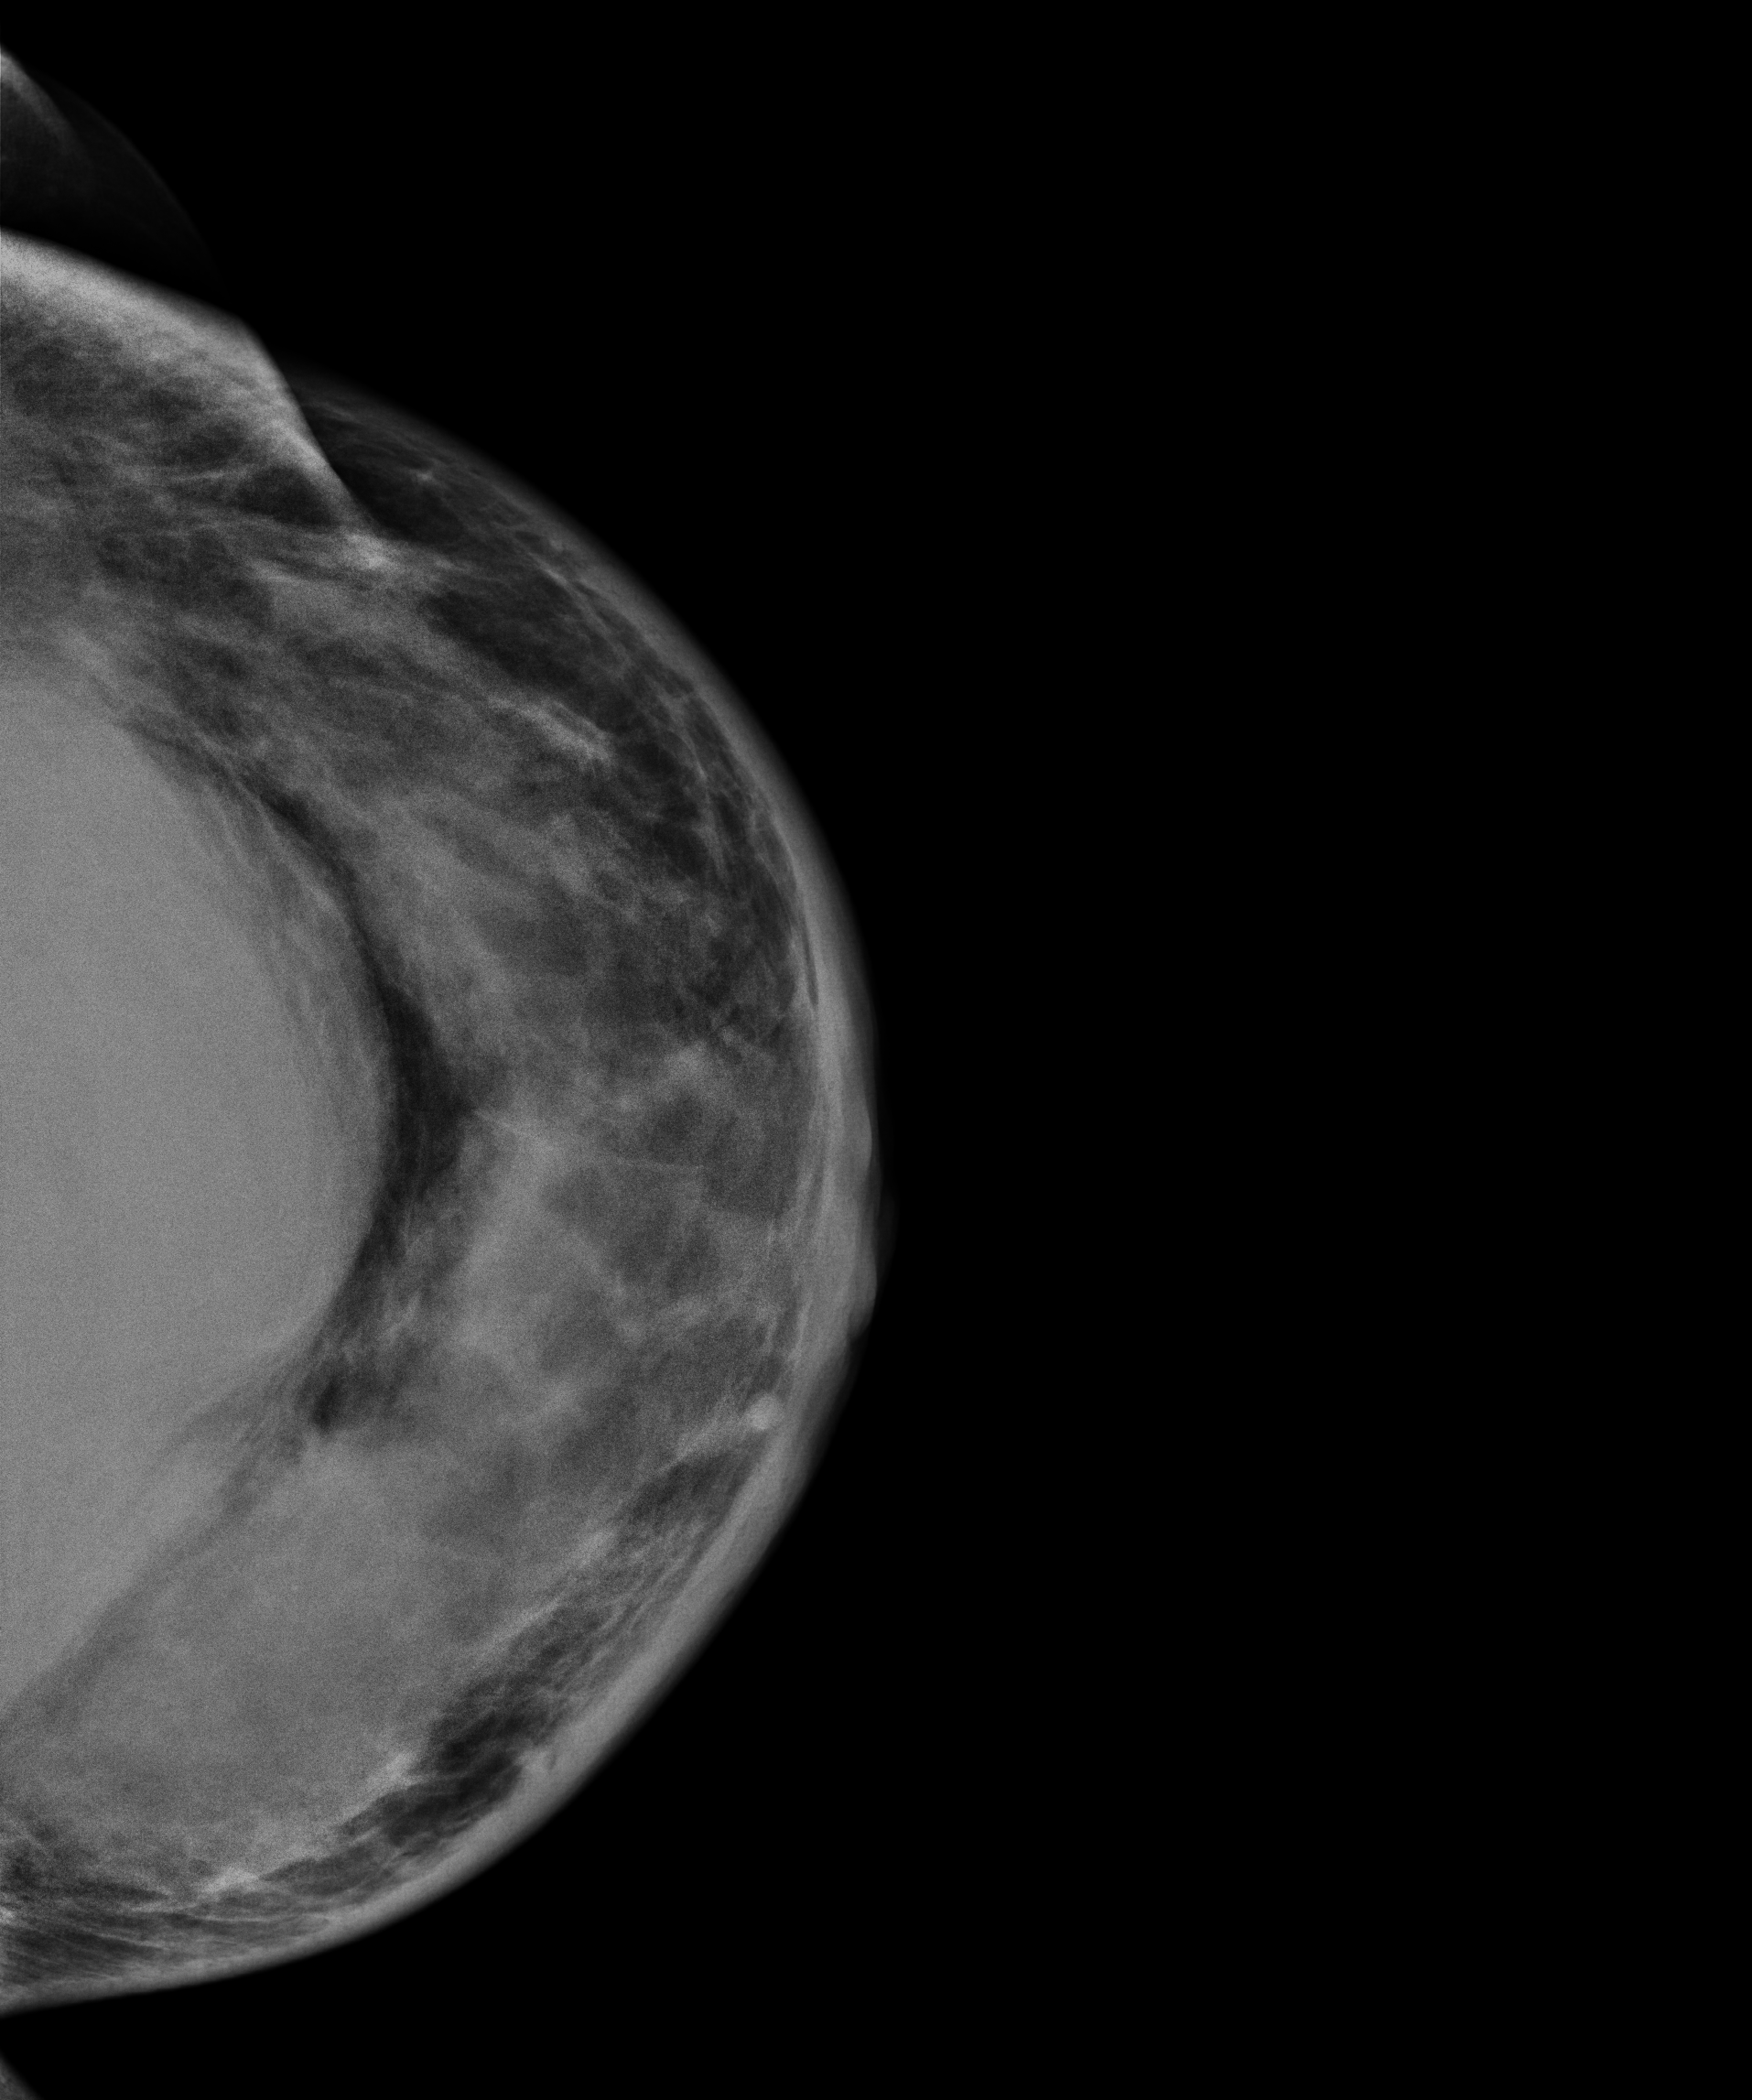
Digital mammography. Left breast, cranio-caudal projection. 38 y/o patient.
This breast has a mass, histologically confirmed malignant.